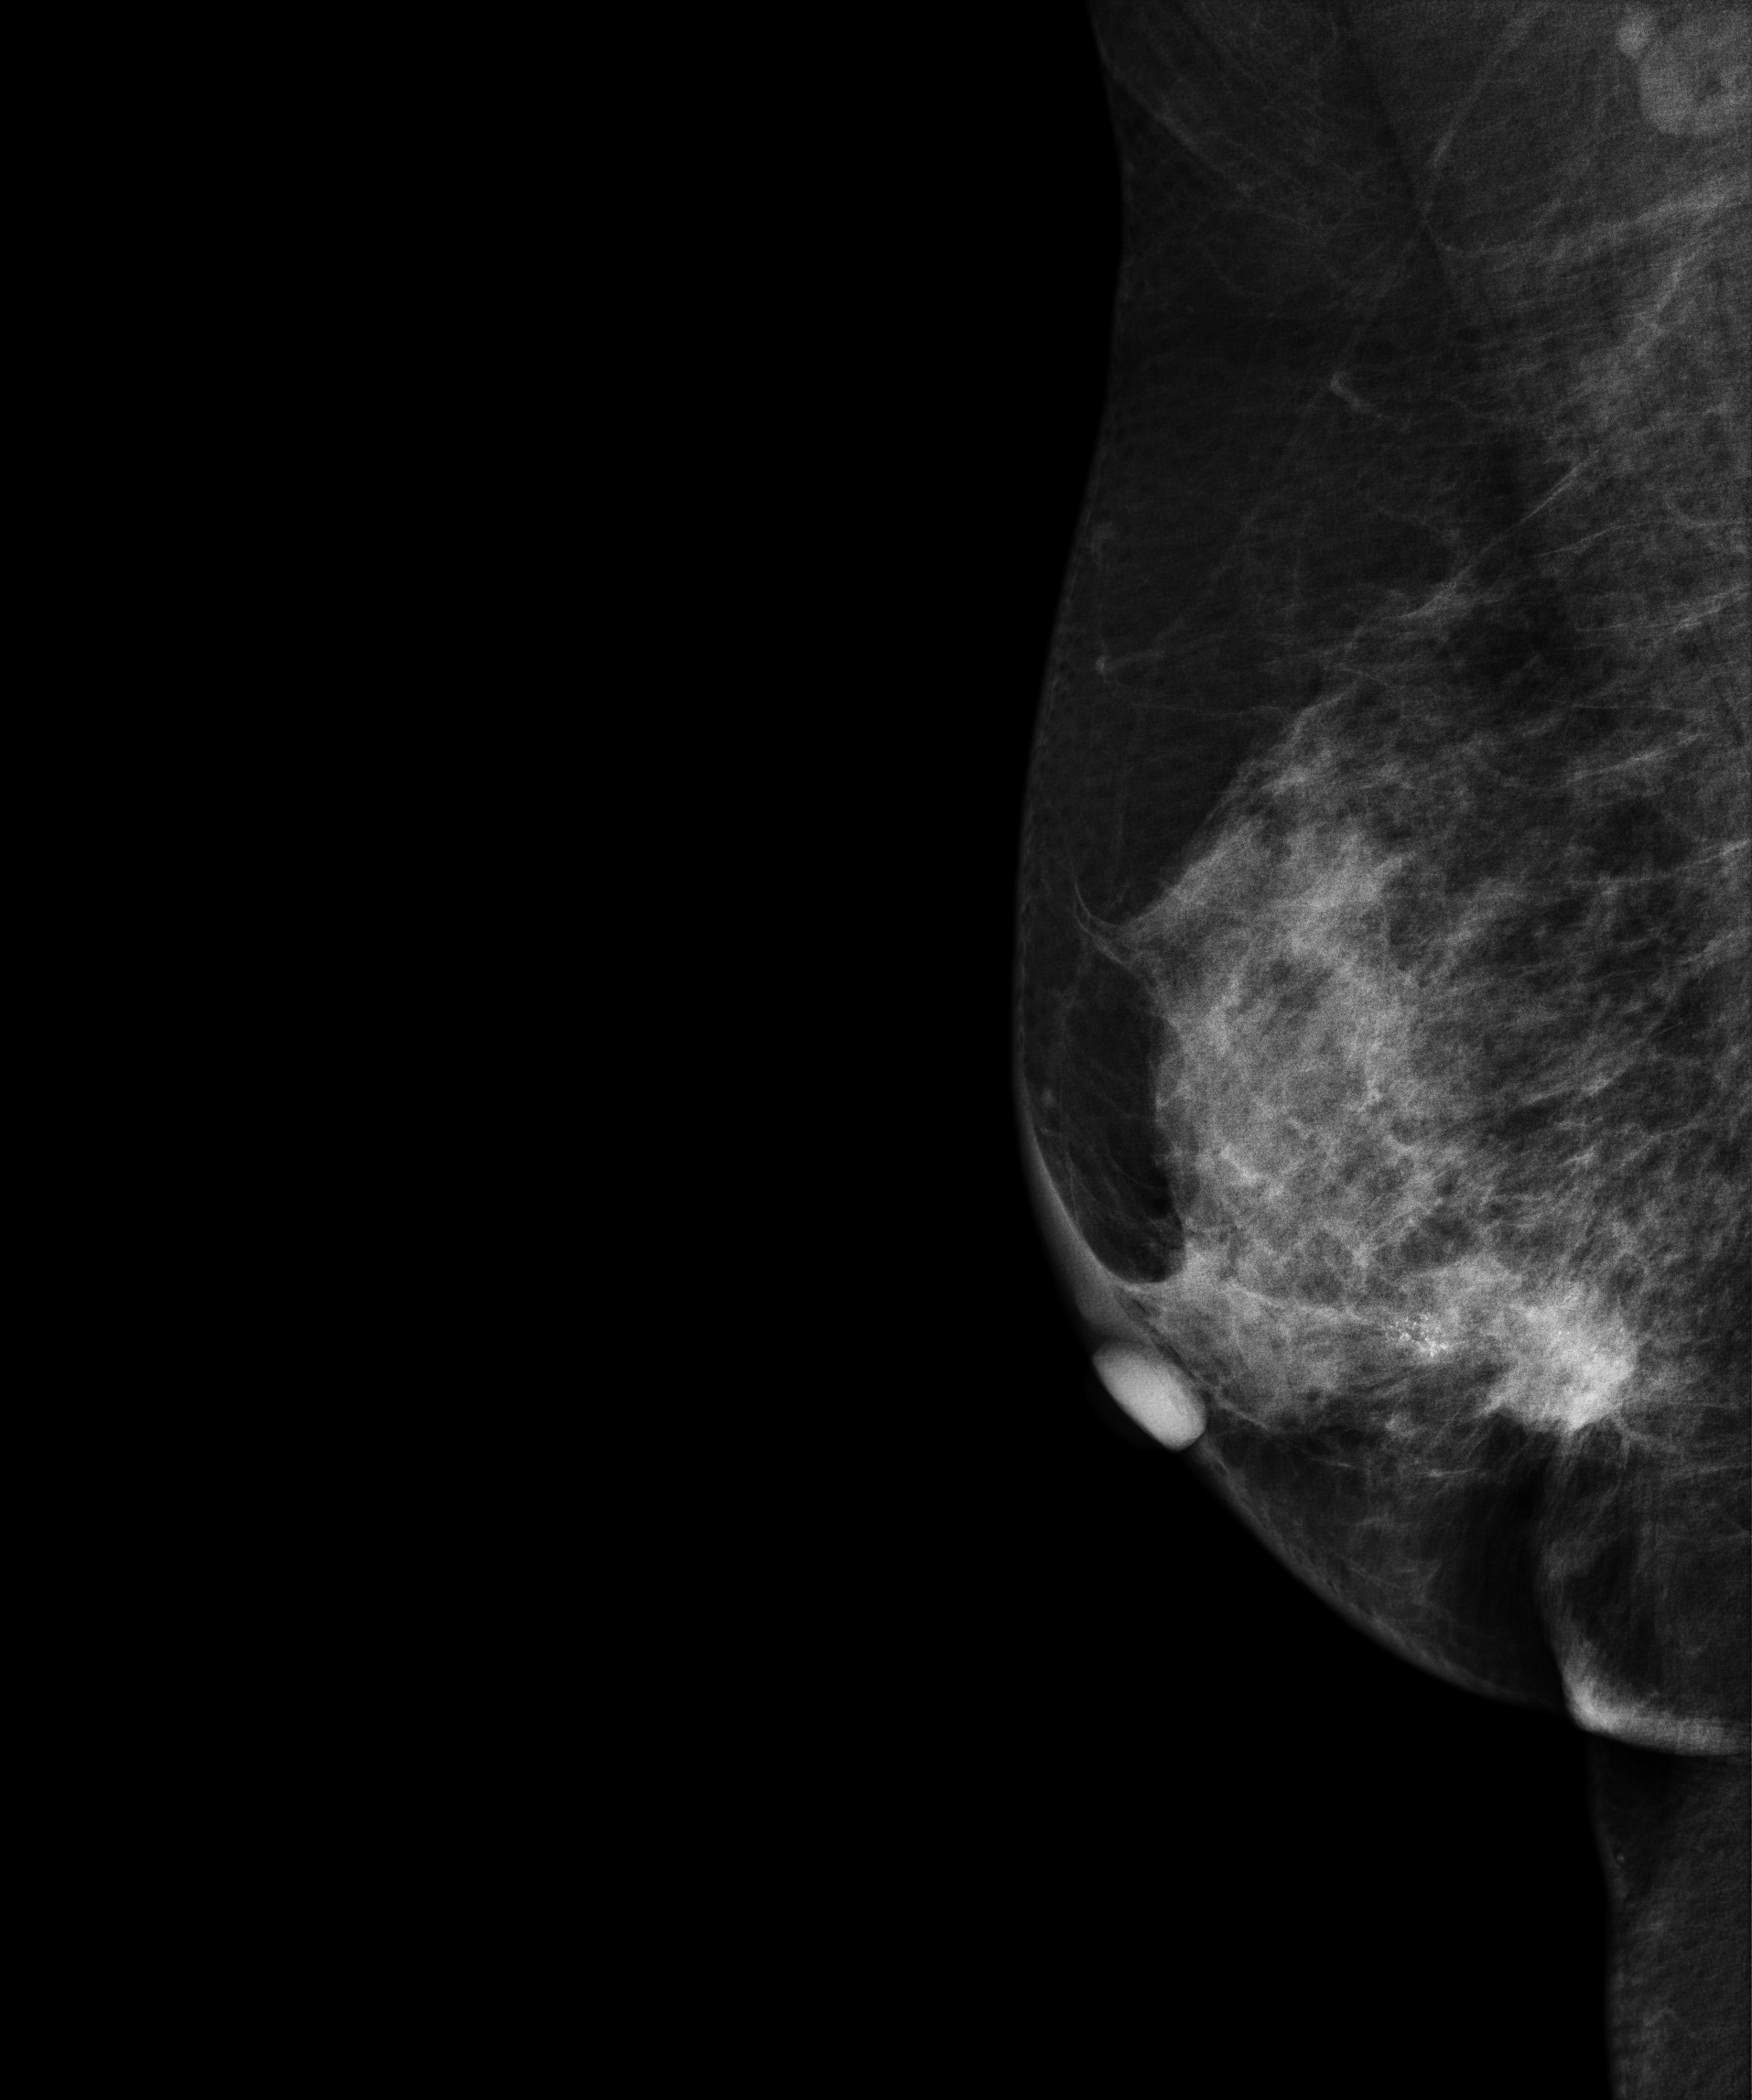
Right-breast mammogram, MLO. 63-year-old patient.
This breast has a mass and calcifications, biopsy-confirmed malignant. Molecular subtype: luminal B.